Cranio-caudal mammogram of the right breast. 61 y/o patient.
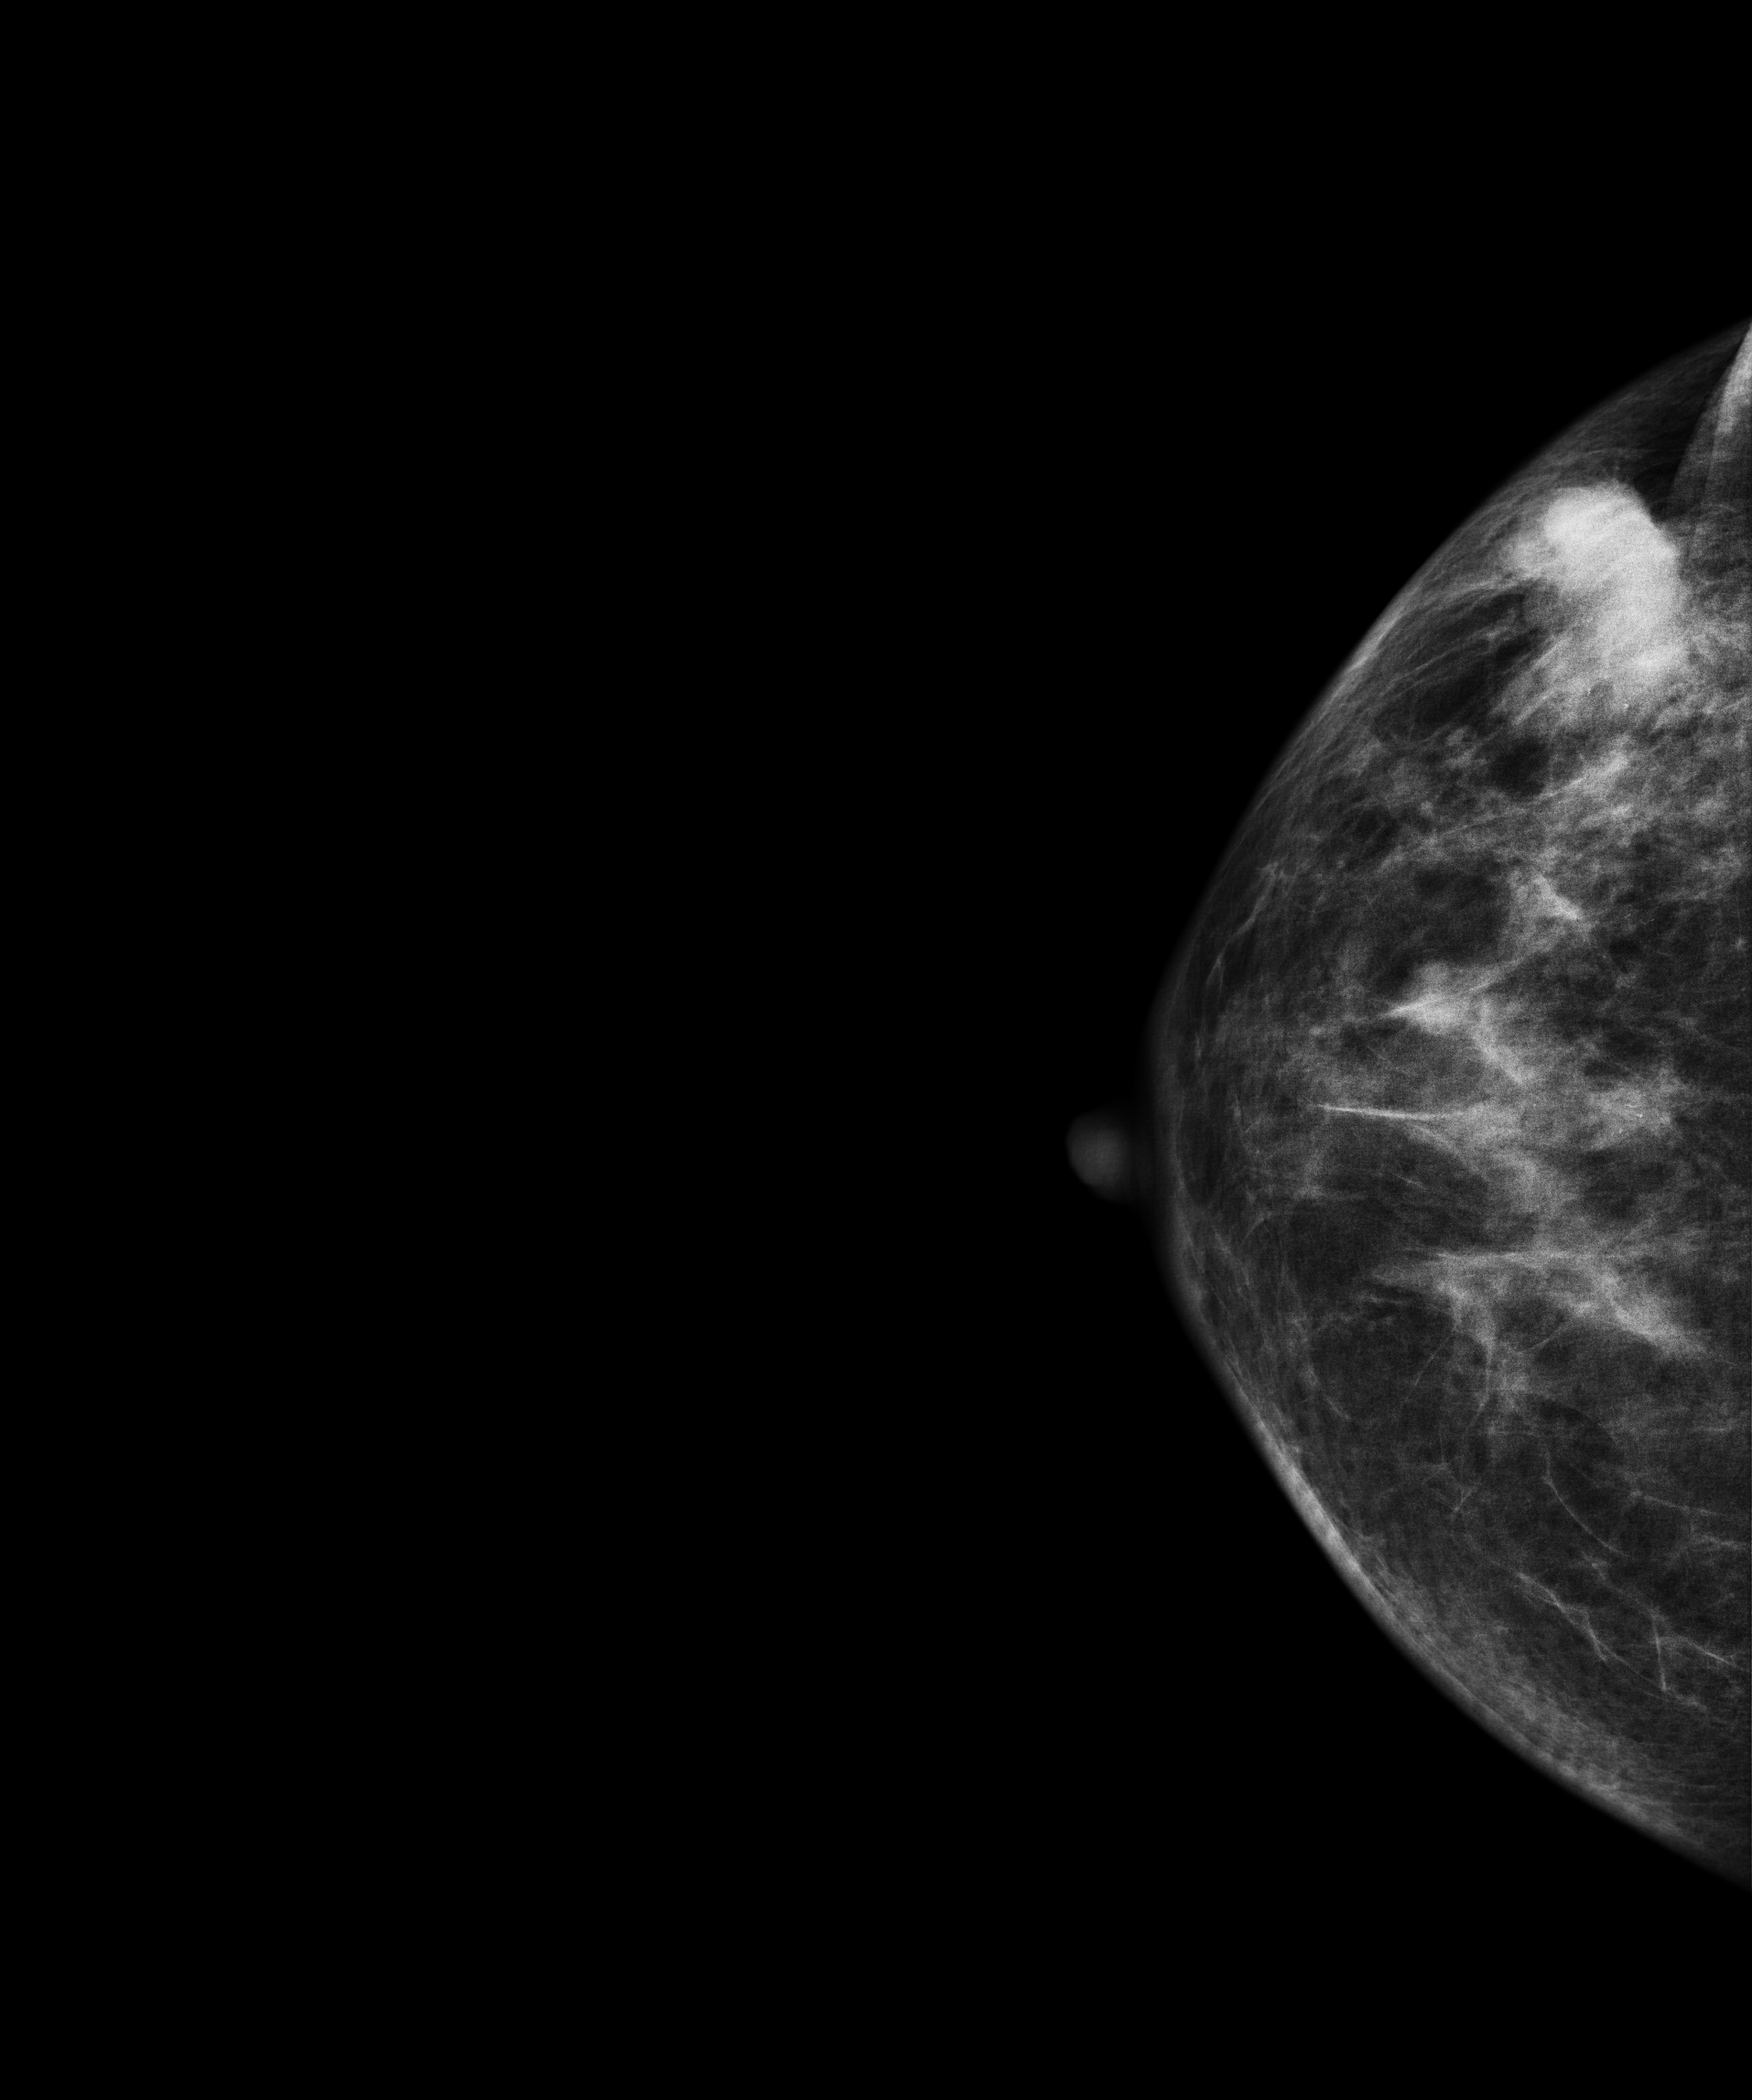
This breast has a mass, histologically confirmed malignant. Molecular subtype: luminal B.